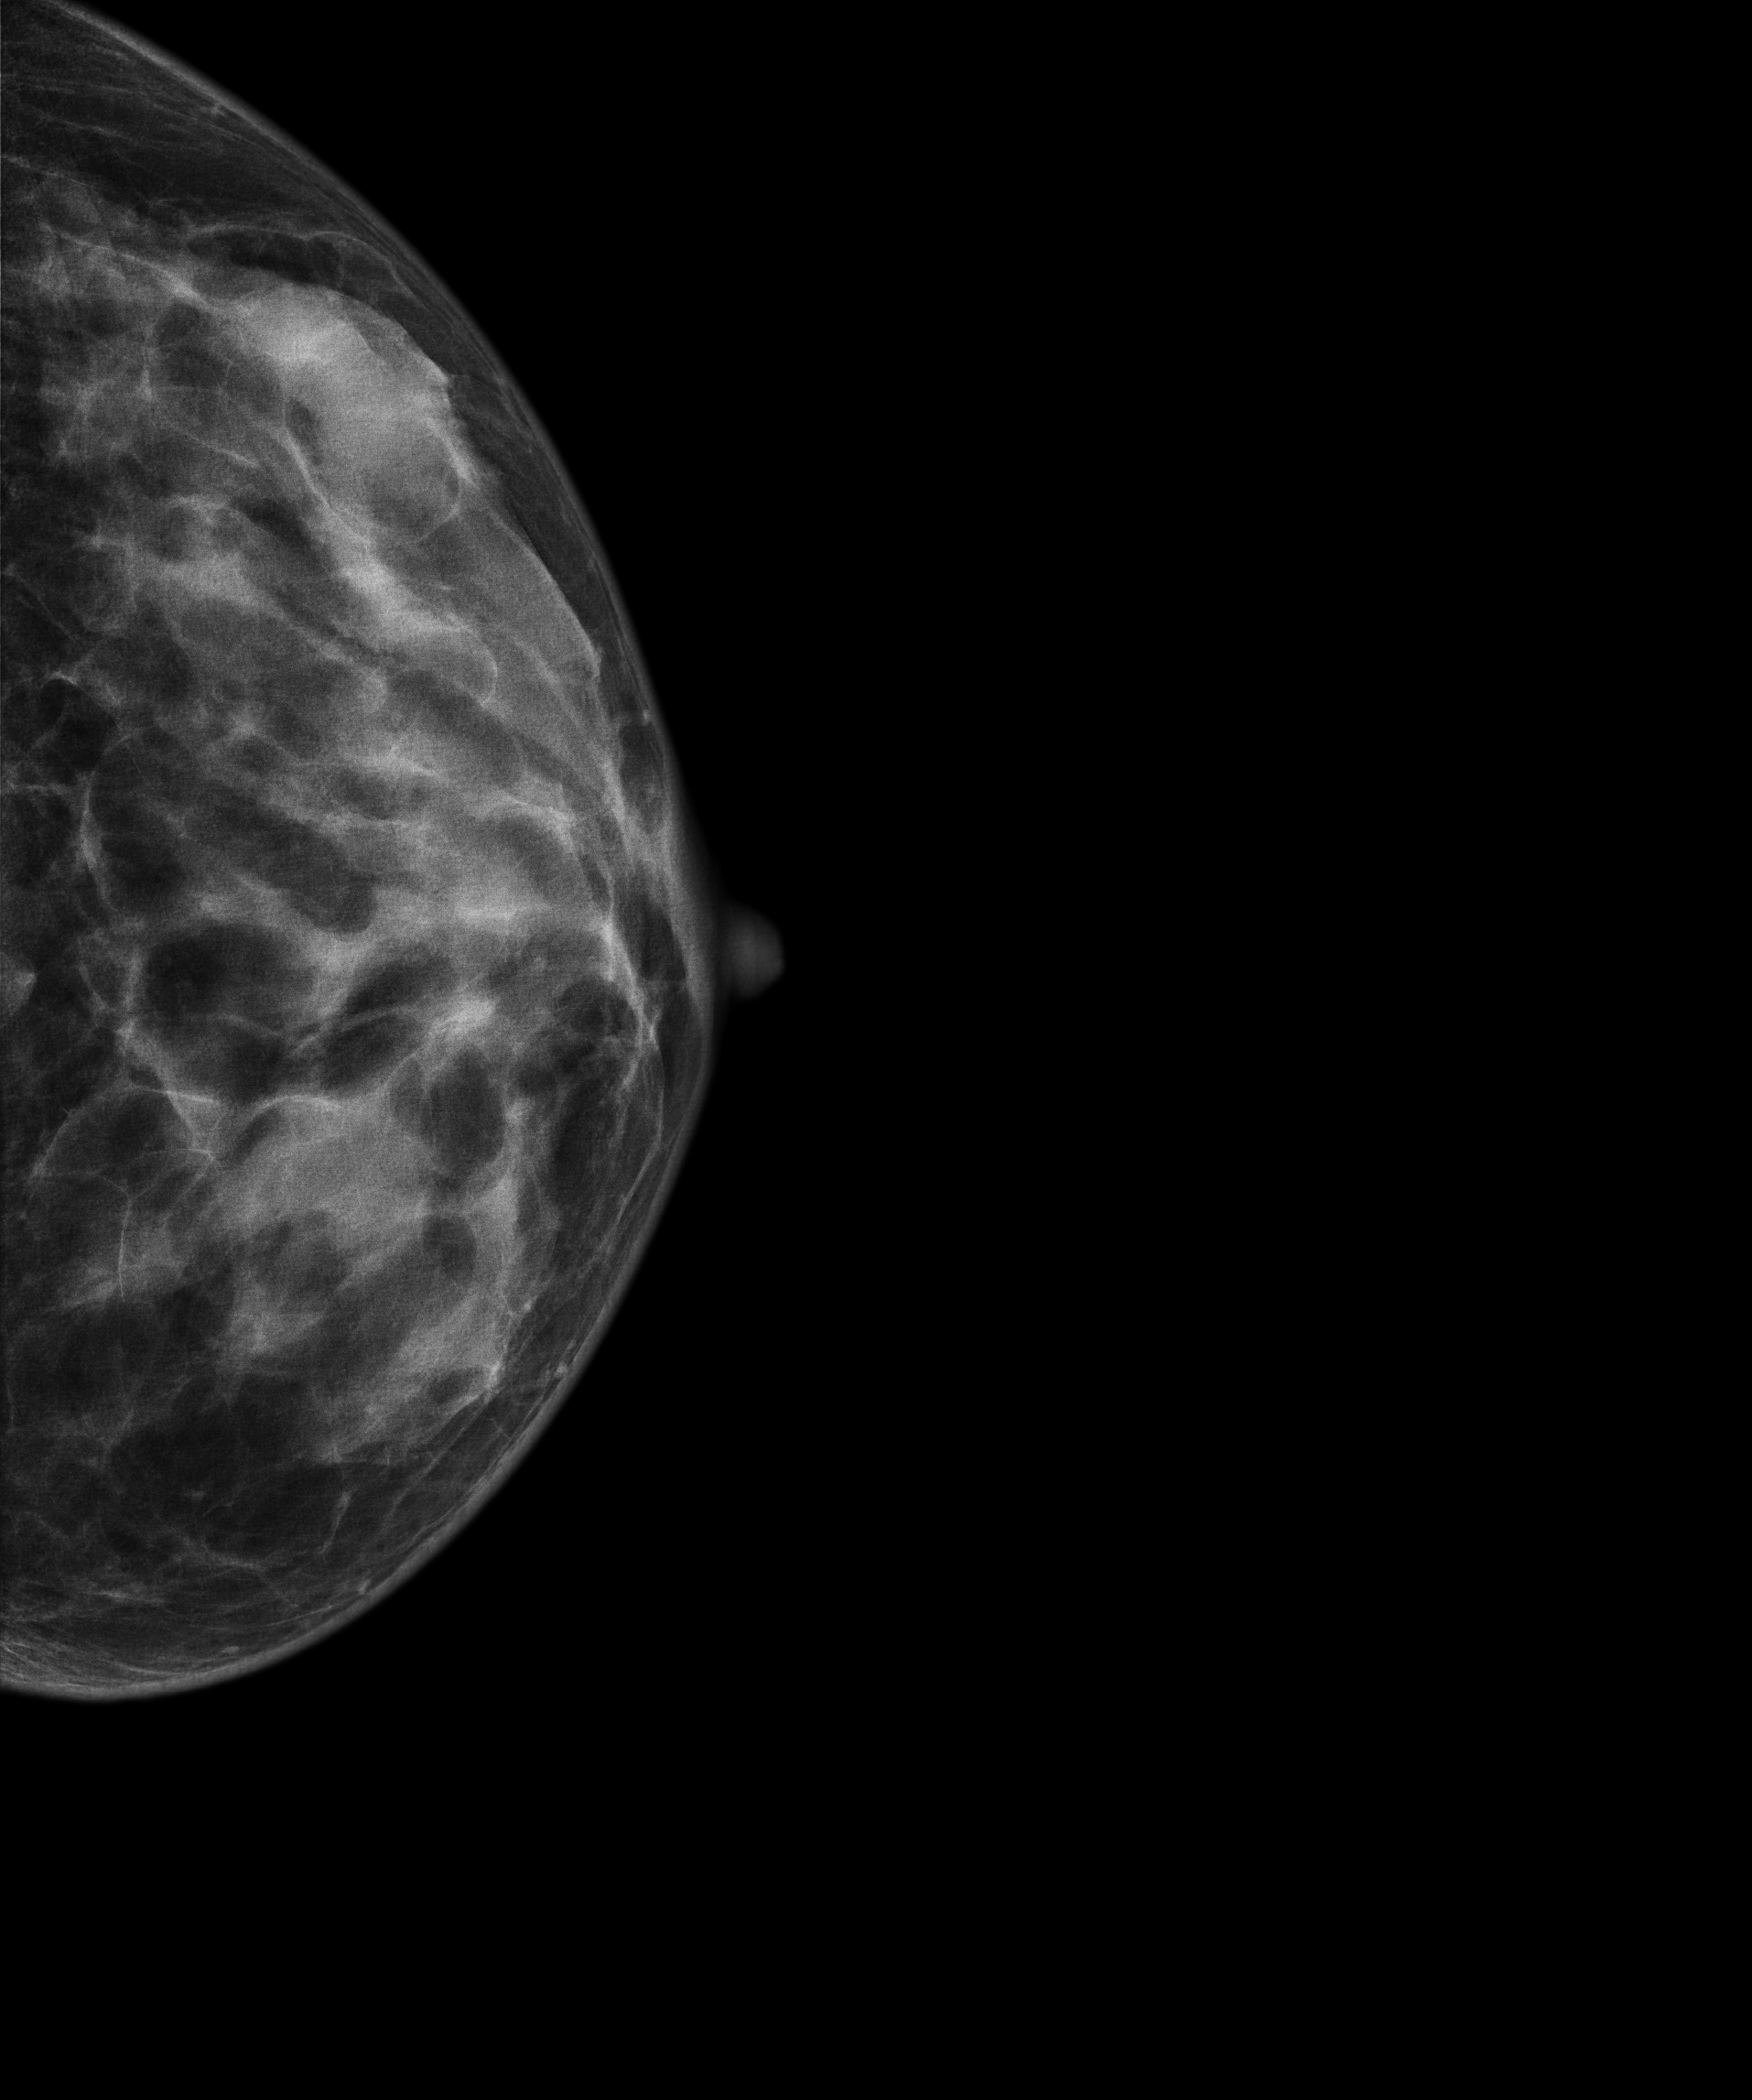
Left-breast mammogram, cranio-caudal. 40-year-old patient.
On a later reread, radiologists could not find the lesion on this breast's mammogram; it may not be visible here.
This breast has a mass, biopsy-confirmed malignant. Molecular subtype: luminal A.